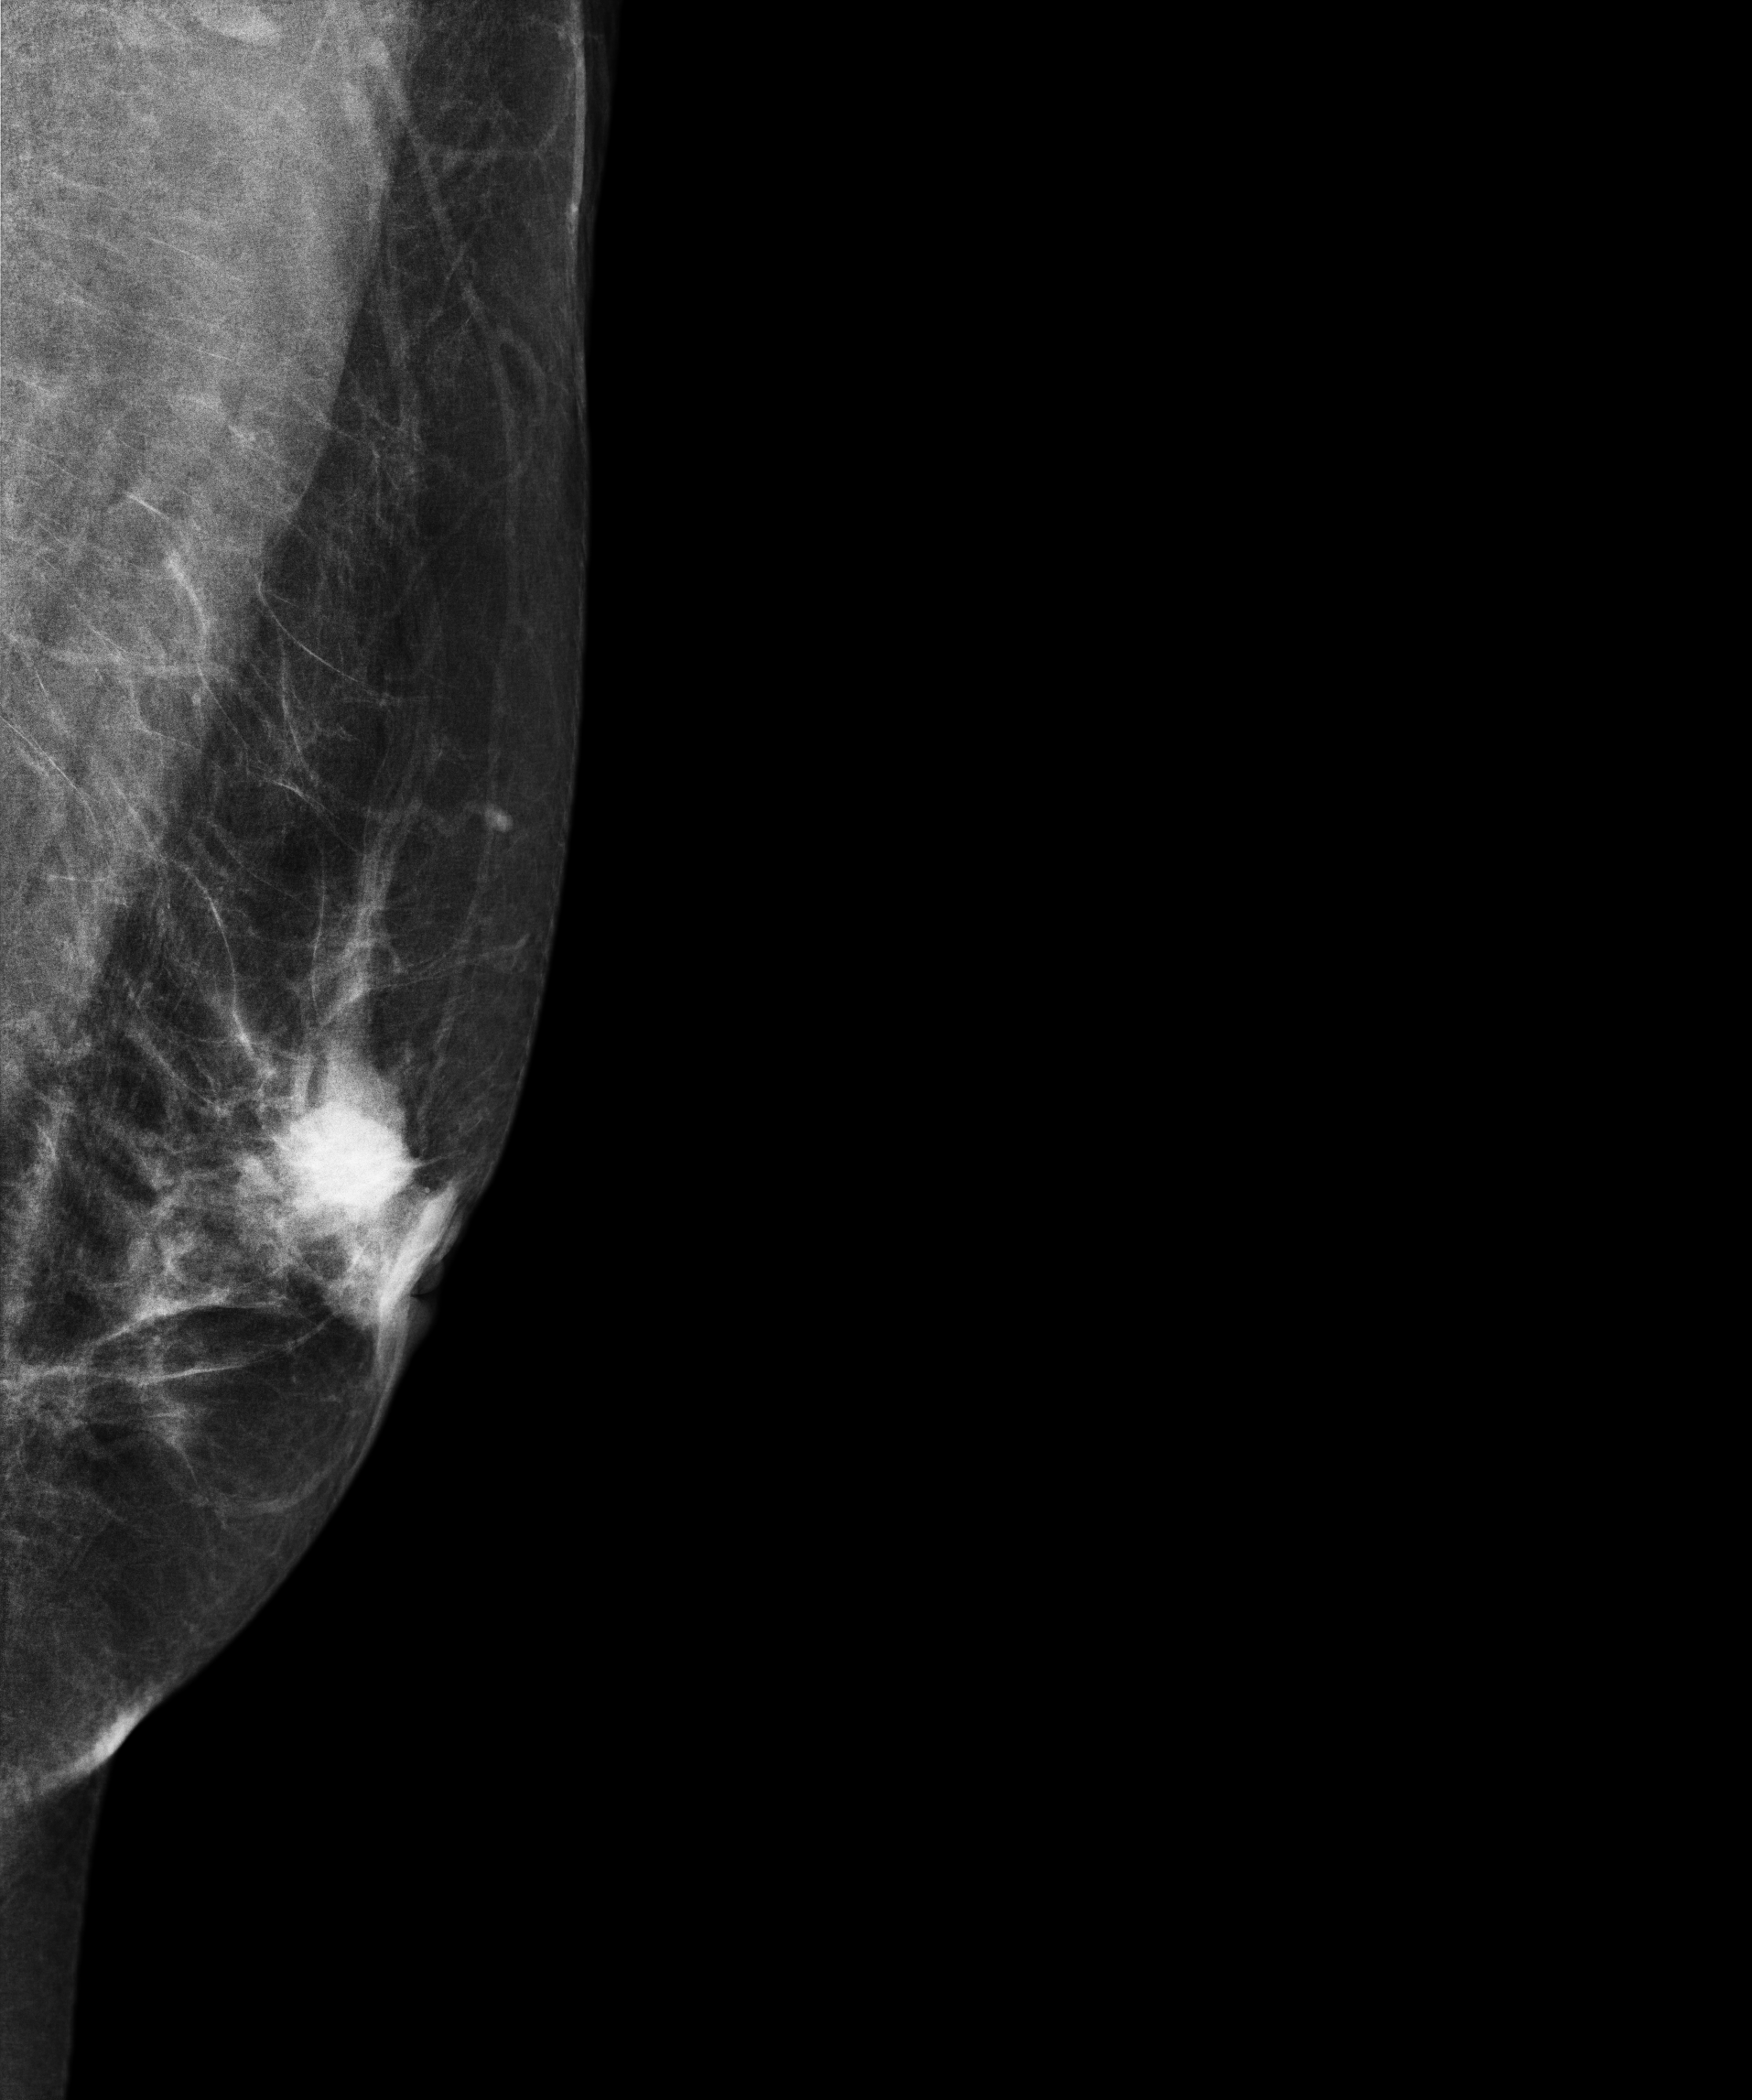
Digital mammography. Left breast, MLO projection. Patient age 62.
This breast has a mass, pathology-confirmed malignant.